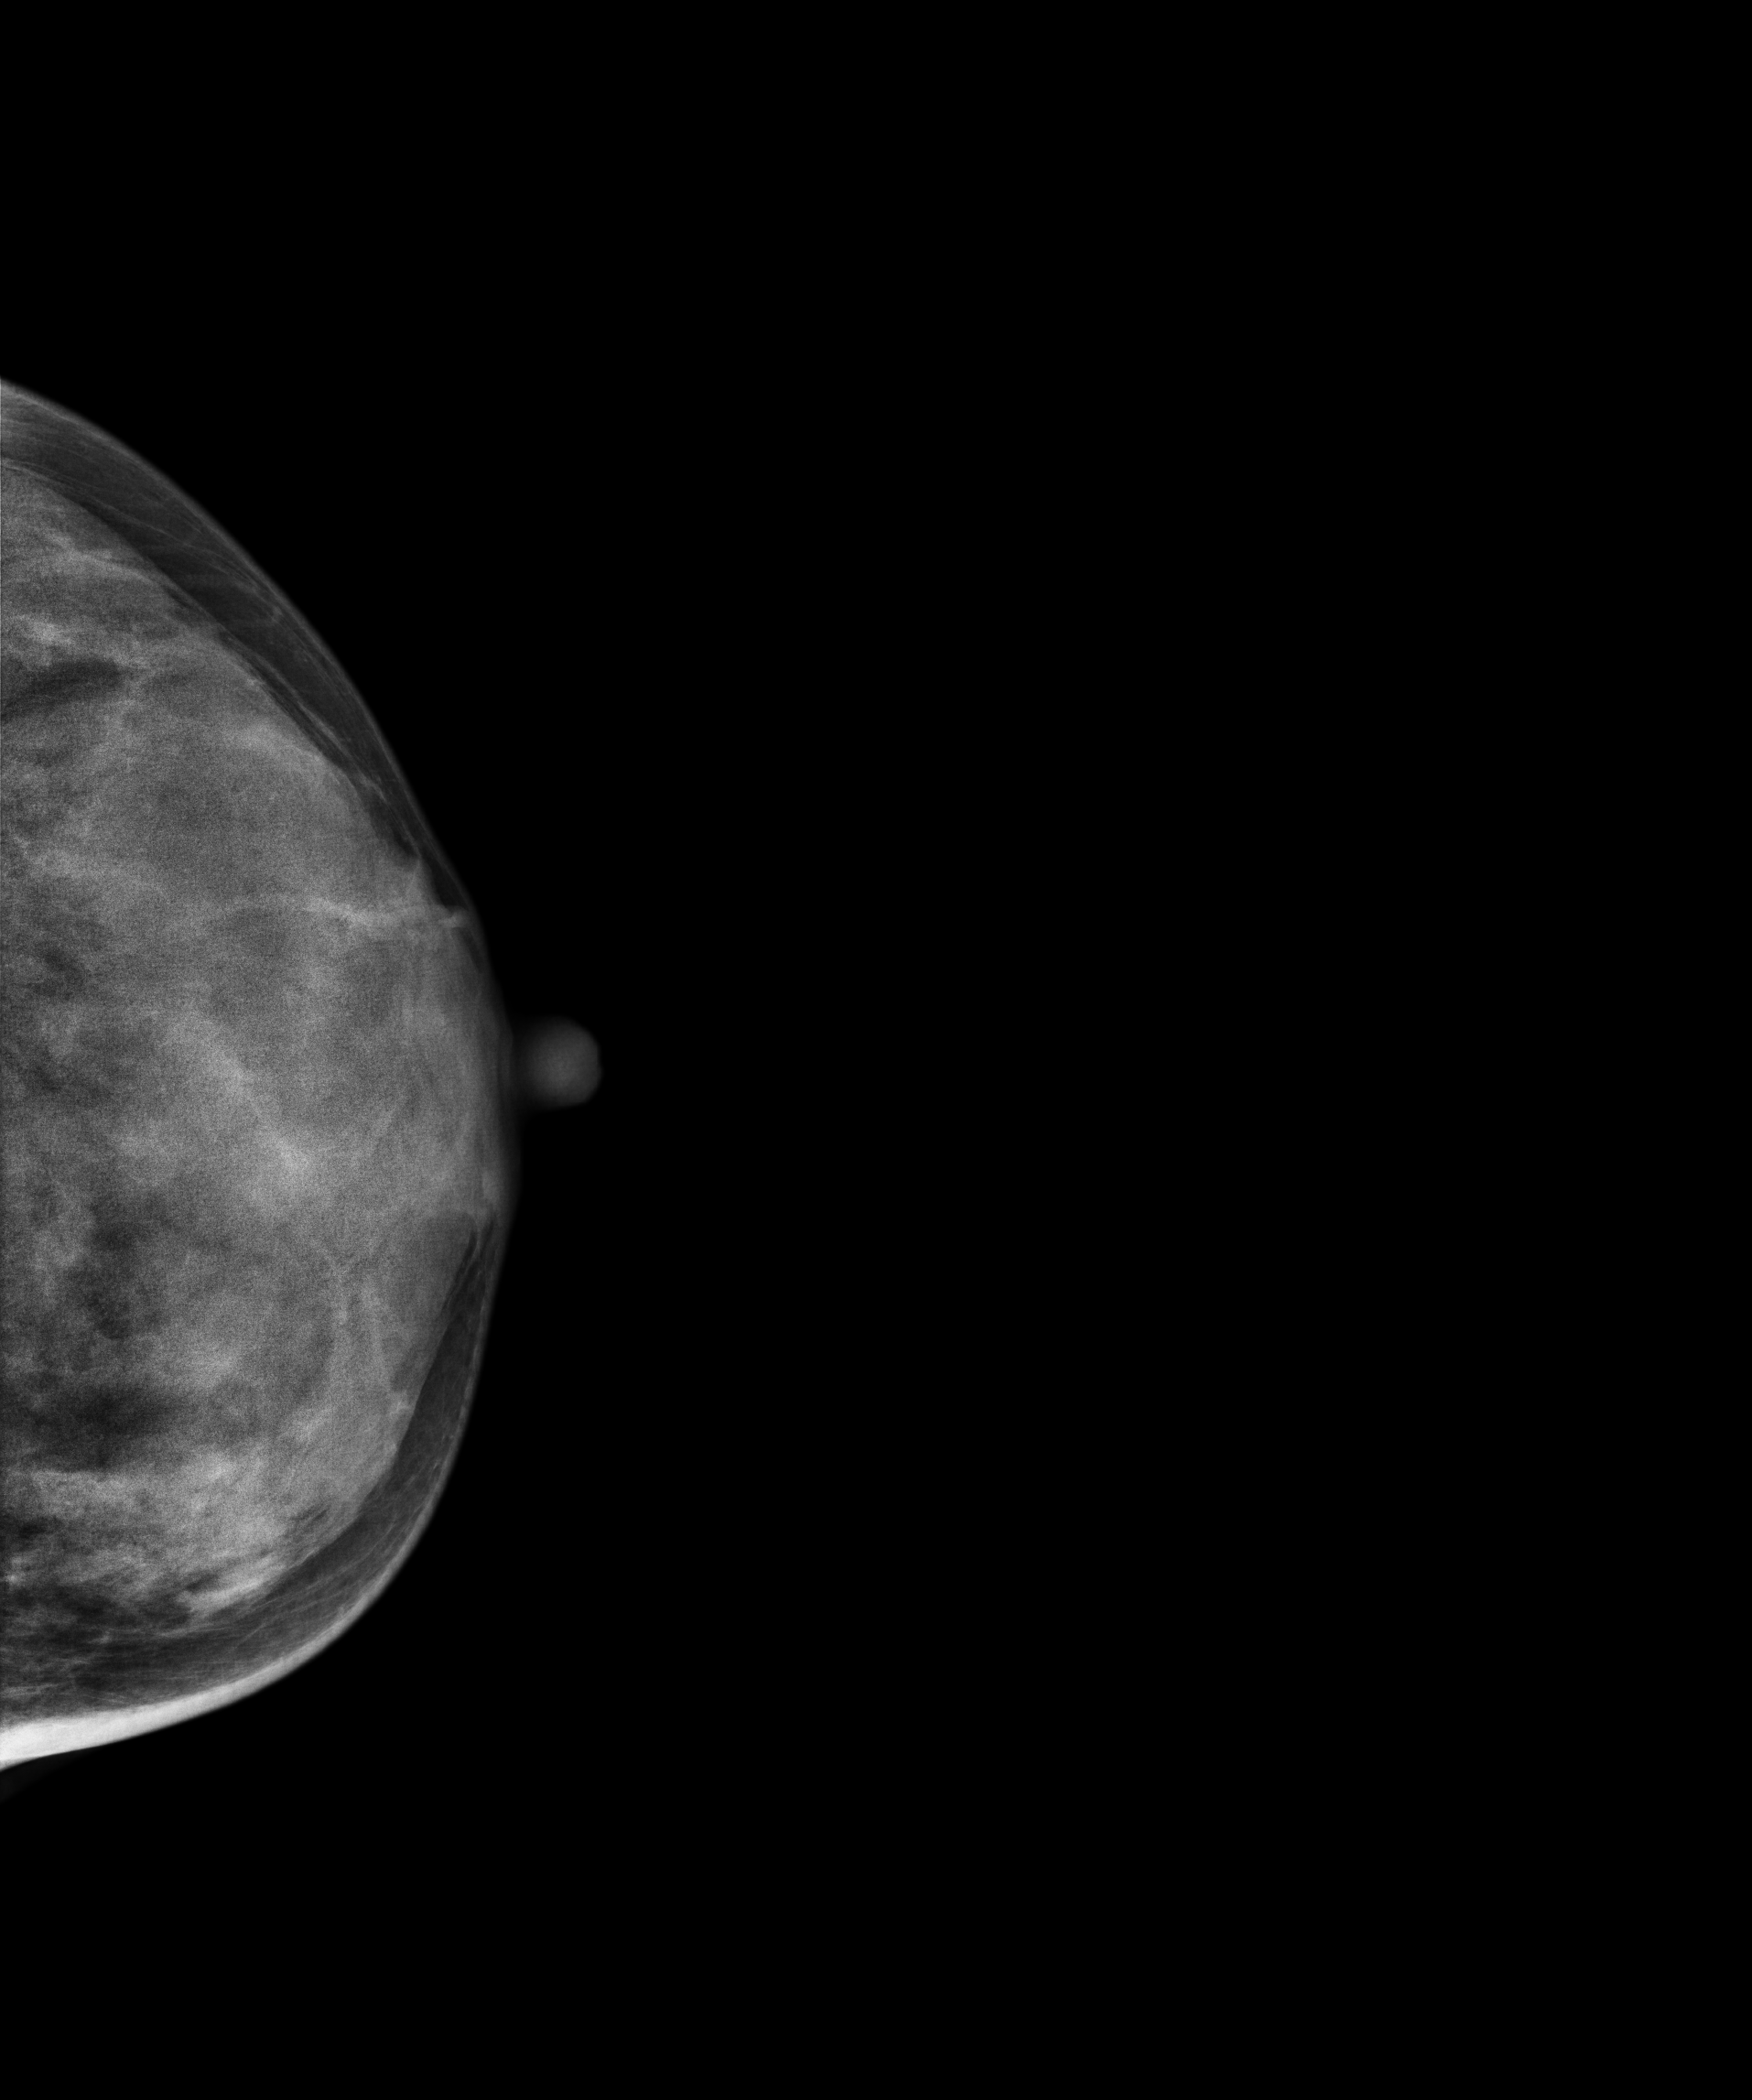
Digital mammography. Left breast, CC projection. 33-year-old patient.
Contralateral breast — no documented abnormality on this side.